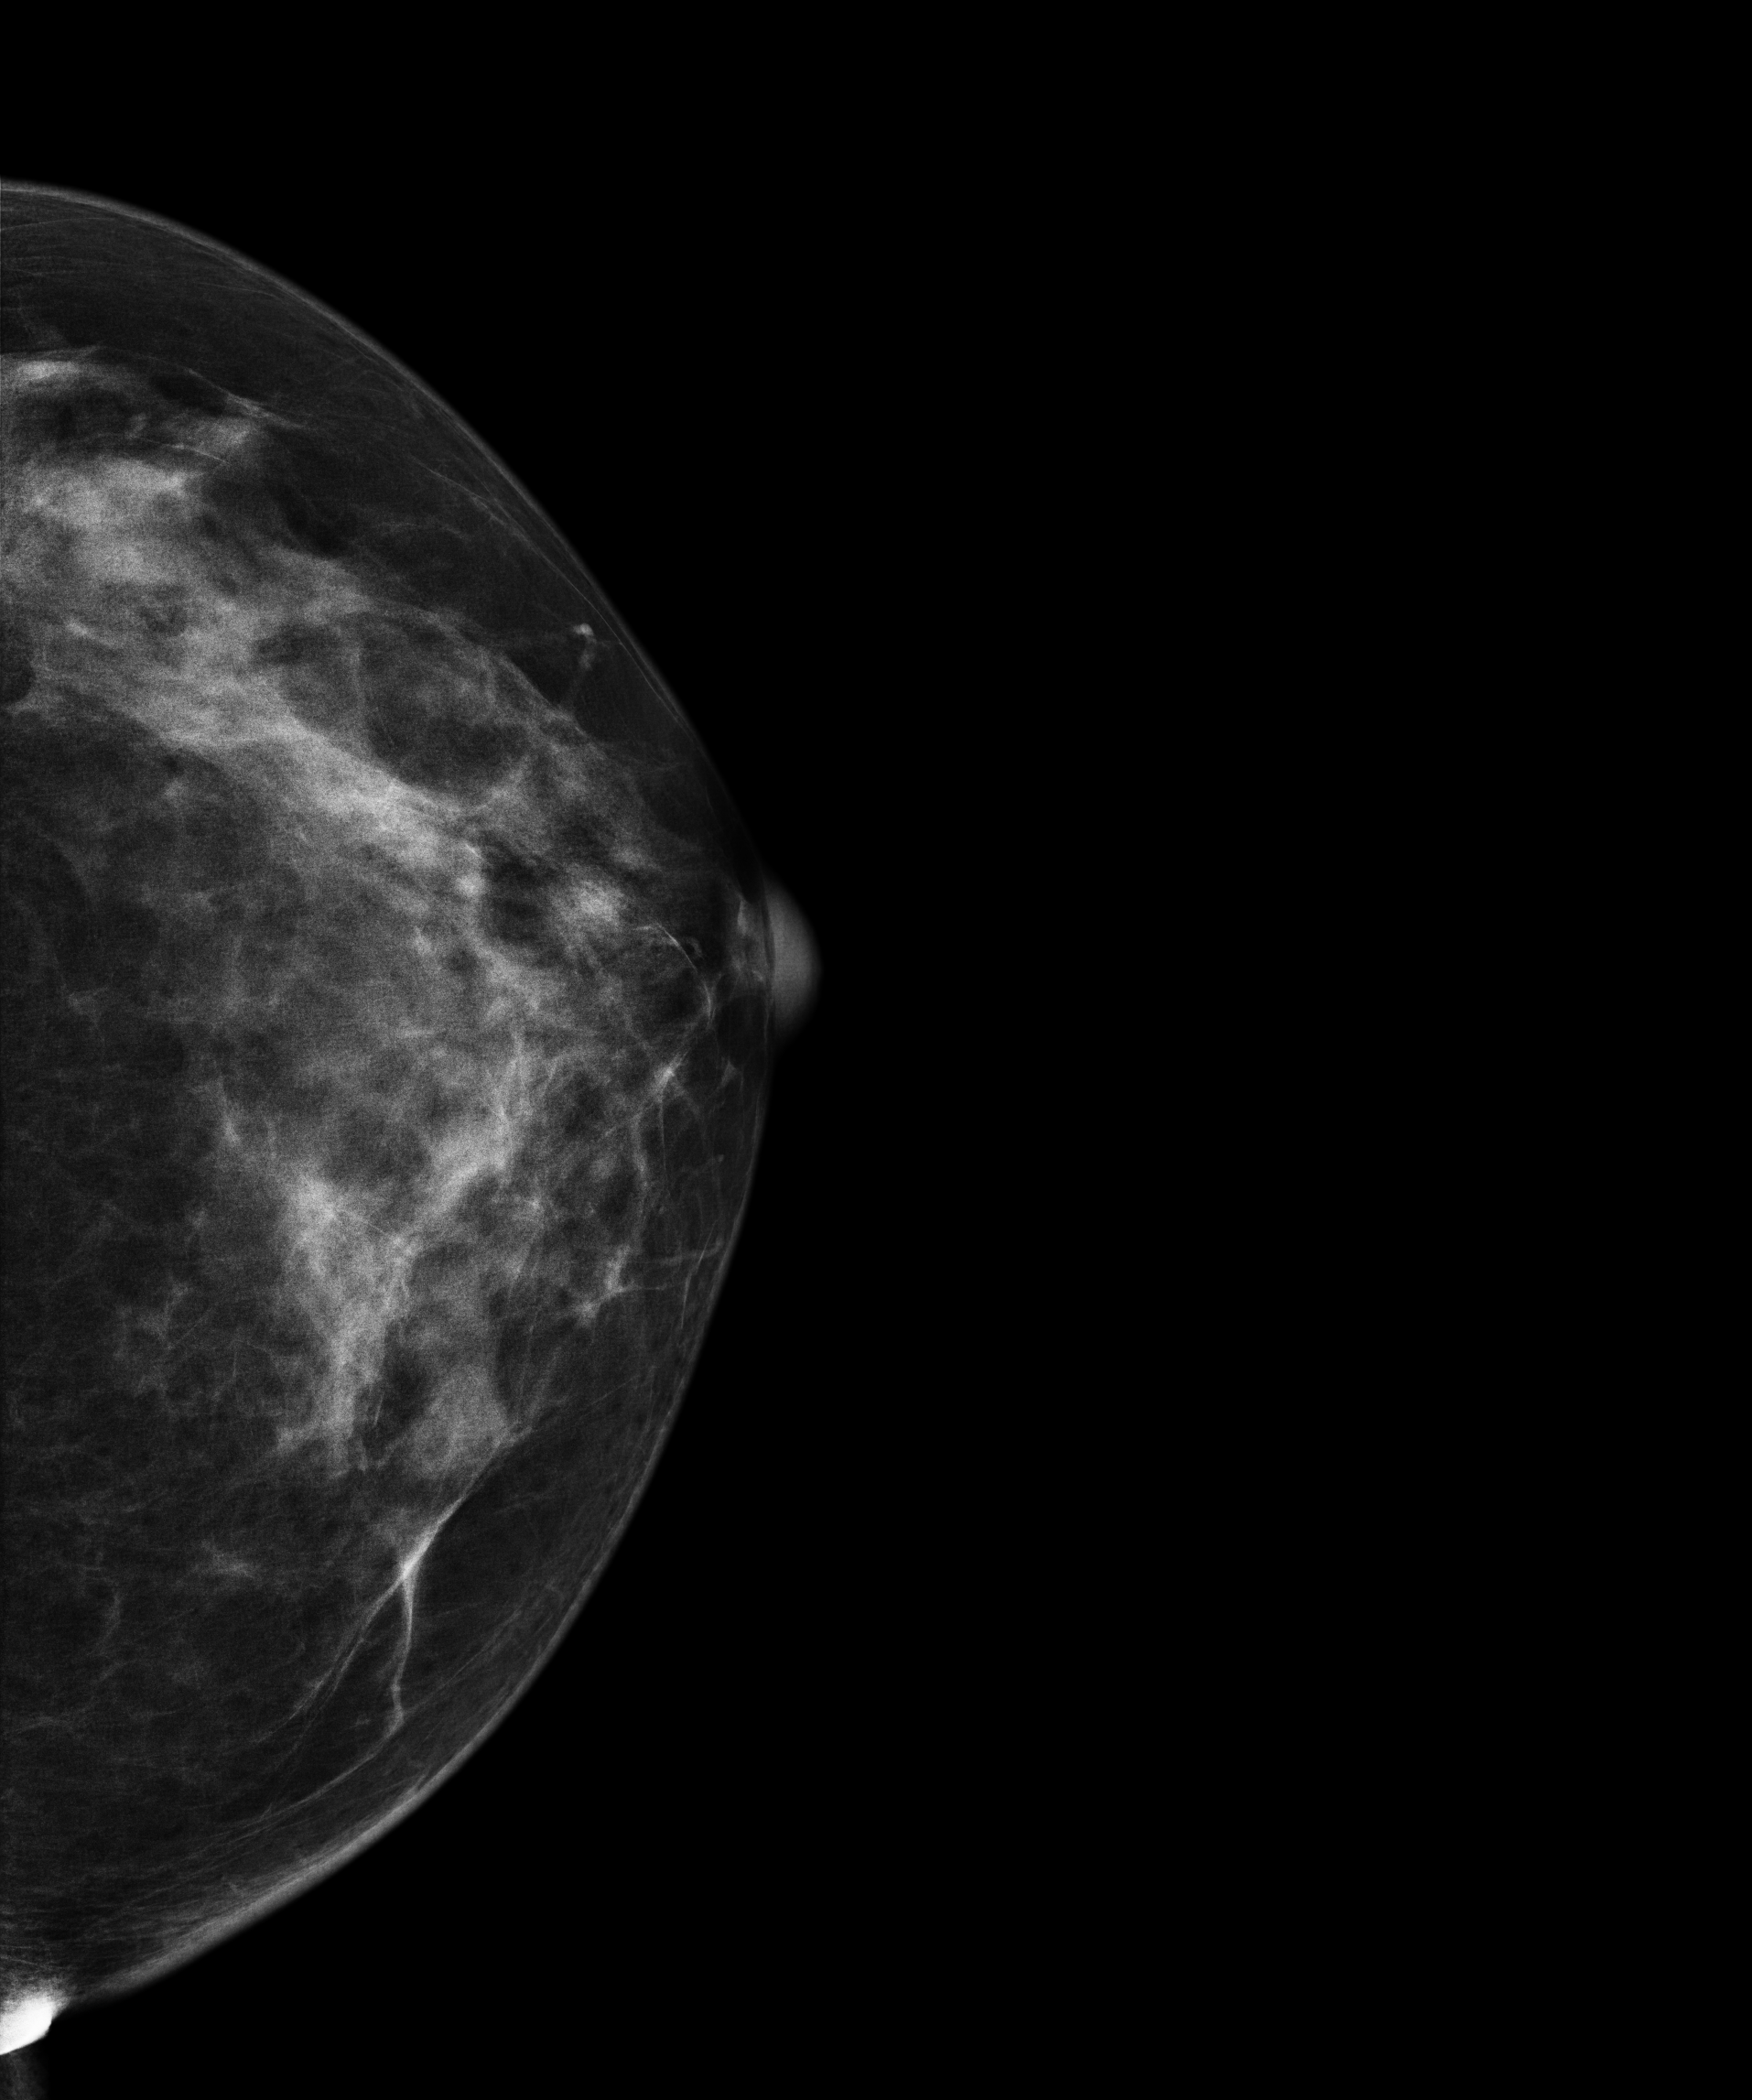
CC mammogram of the left breast. 49-year-old patient.
Contralateral breast — no documented abnormality on this side.